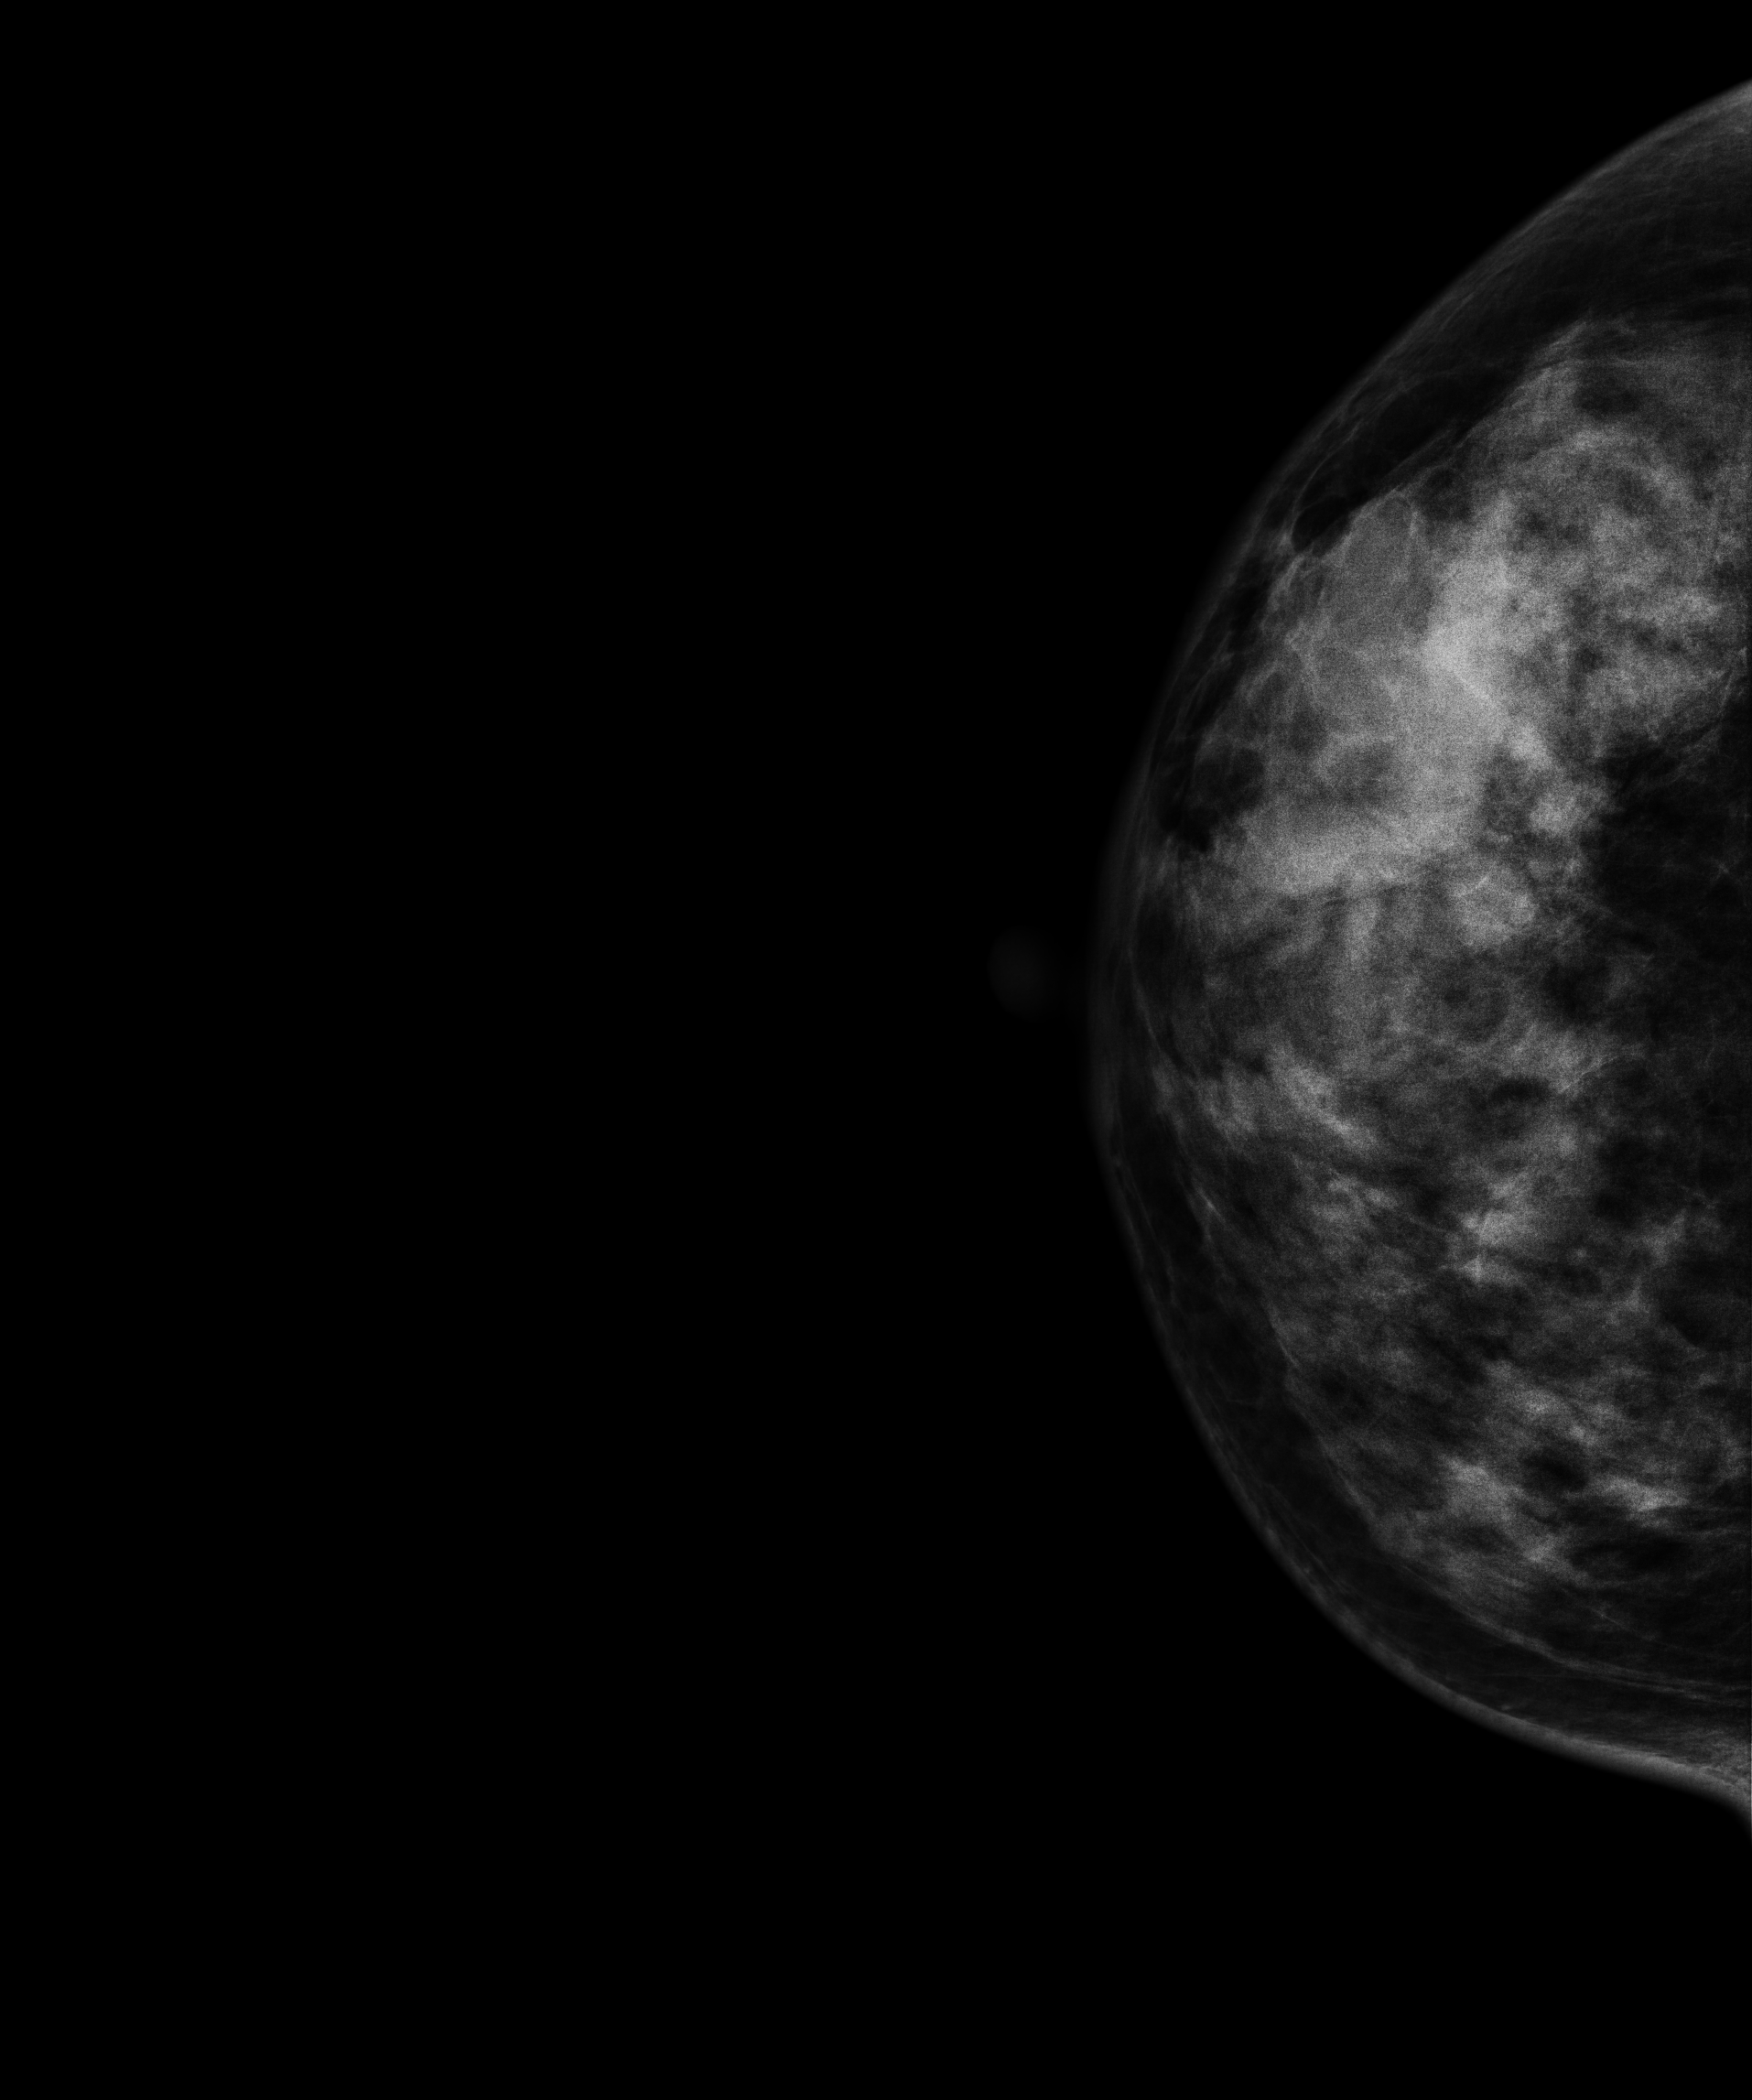
Cranio-caudal mammogram of the right breast. Patient age 48.
This breast has a mass, biopsy-confirmed malignant. Molecular subtype: luminal B.